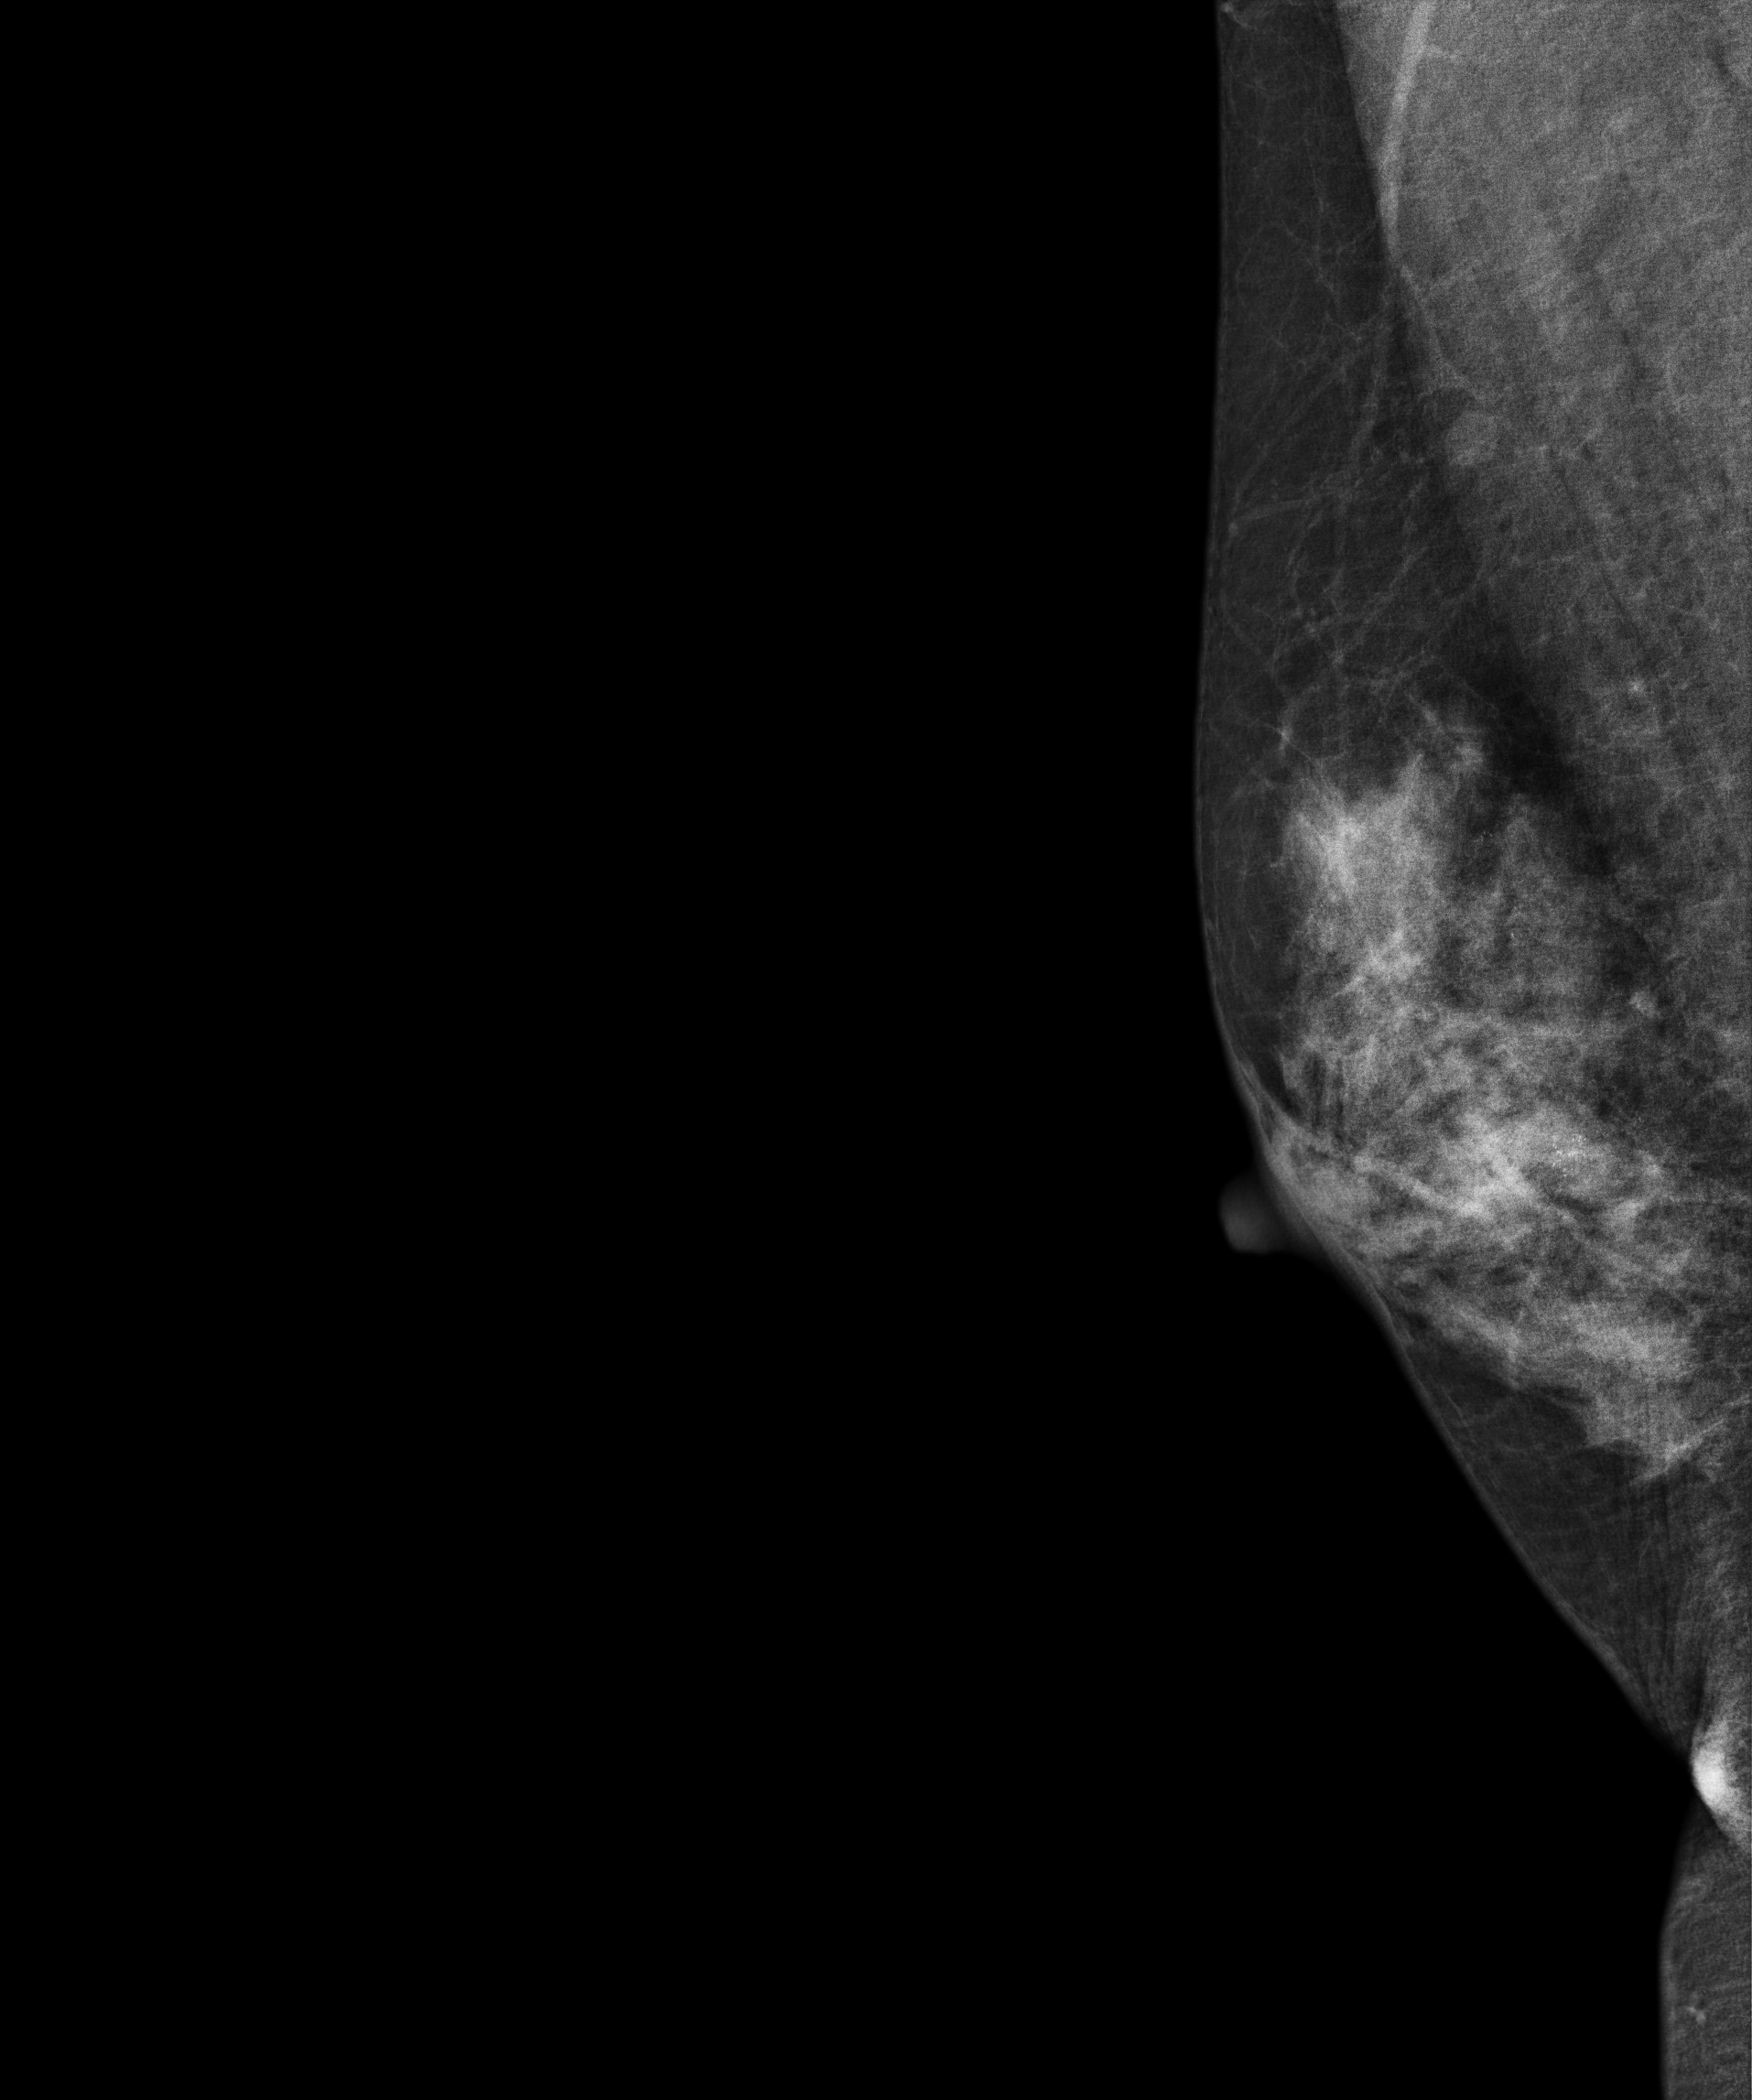
MLO mammogram of the right breast. Patient age 47.
Contralateral breast — no documented abnormality on this side.